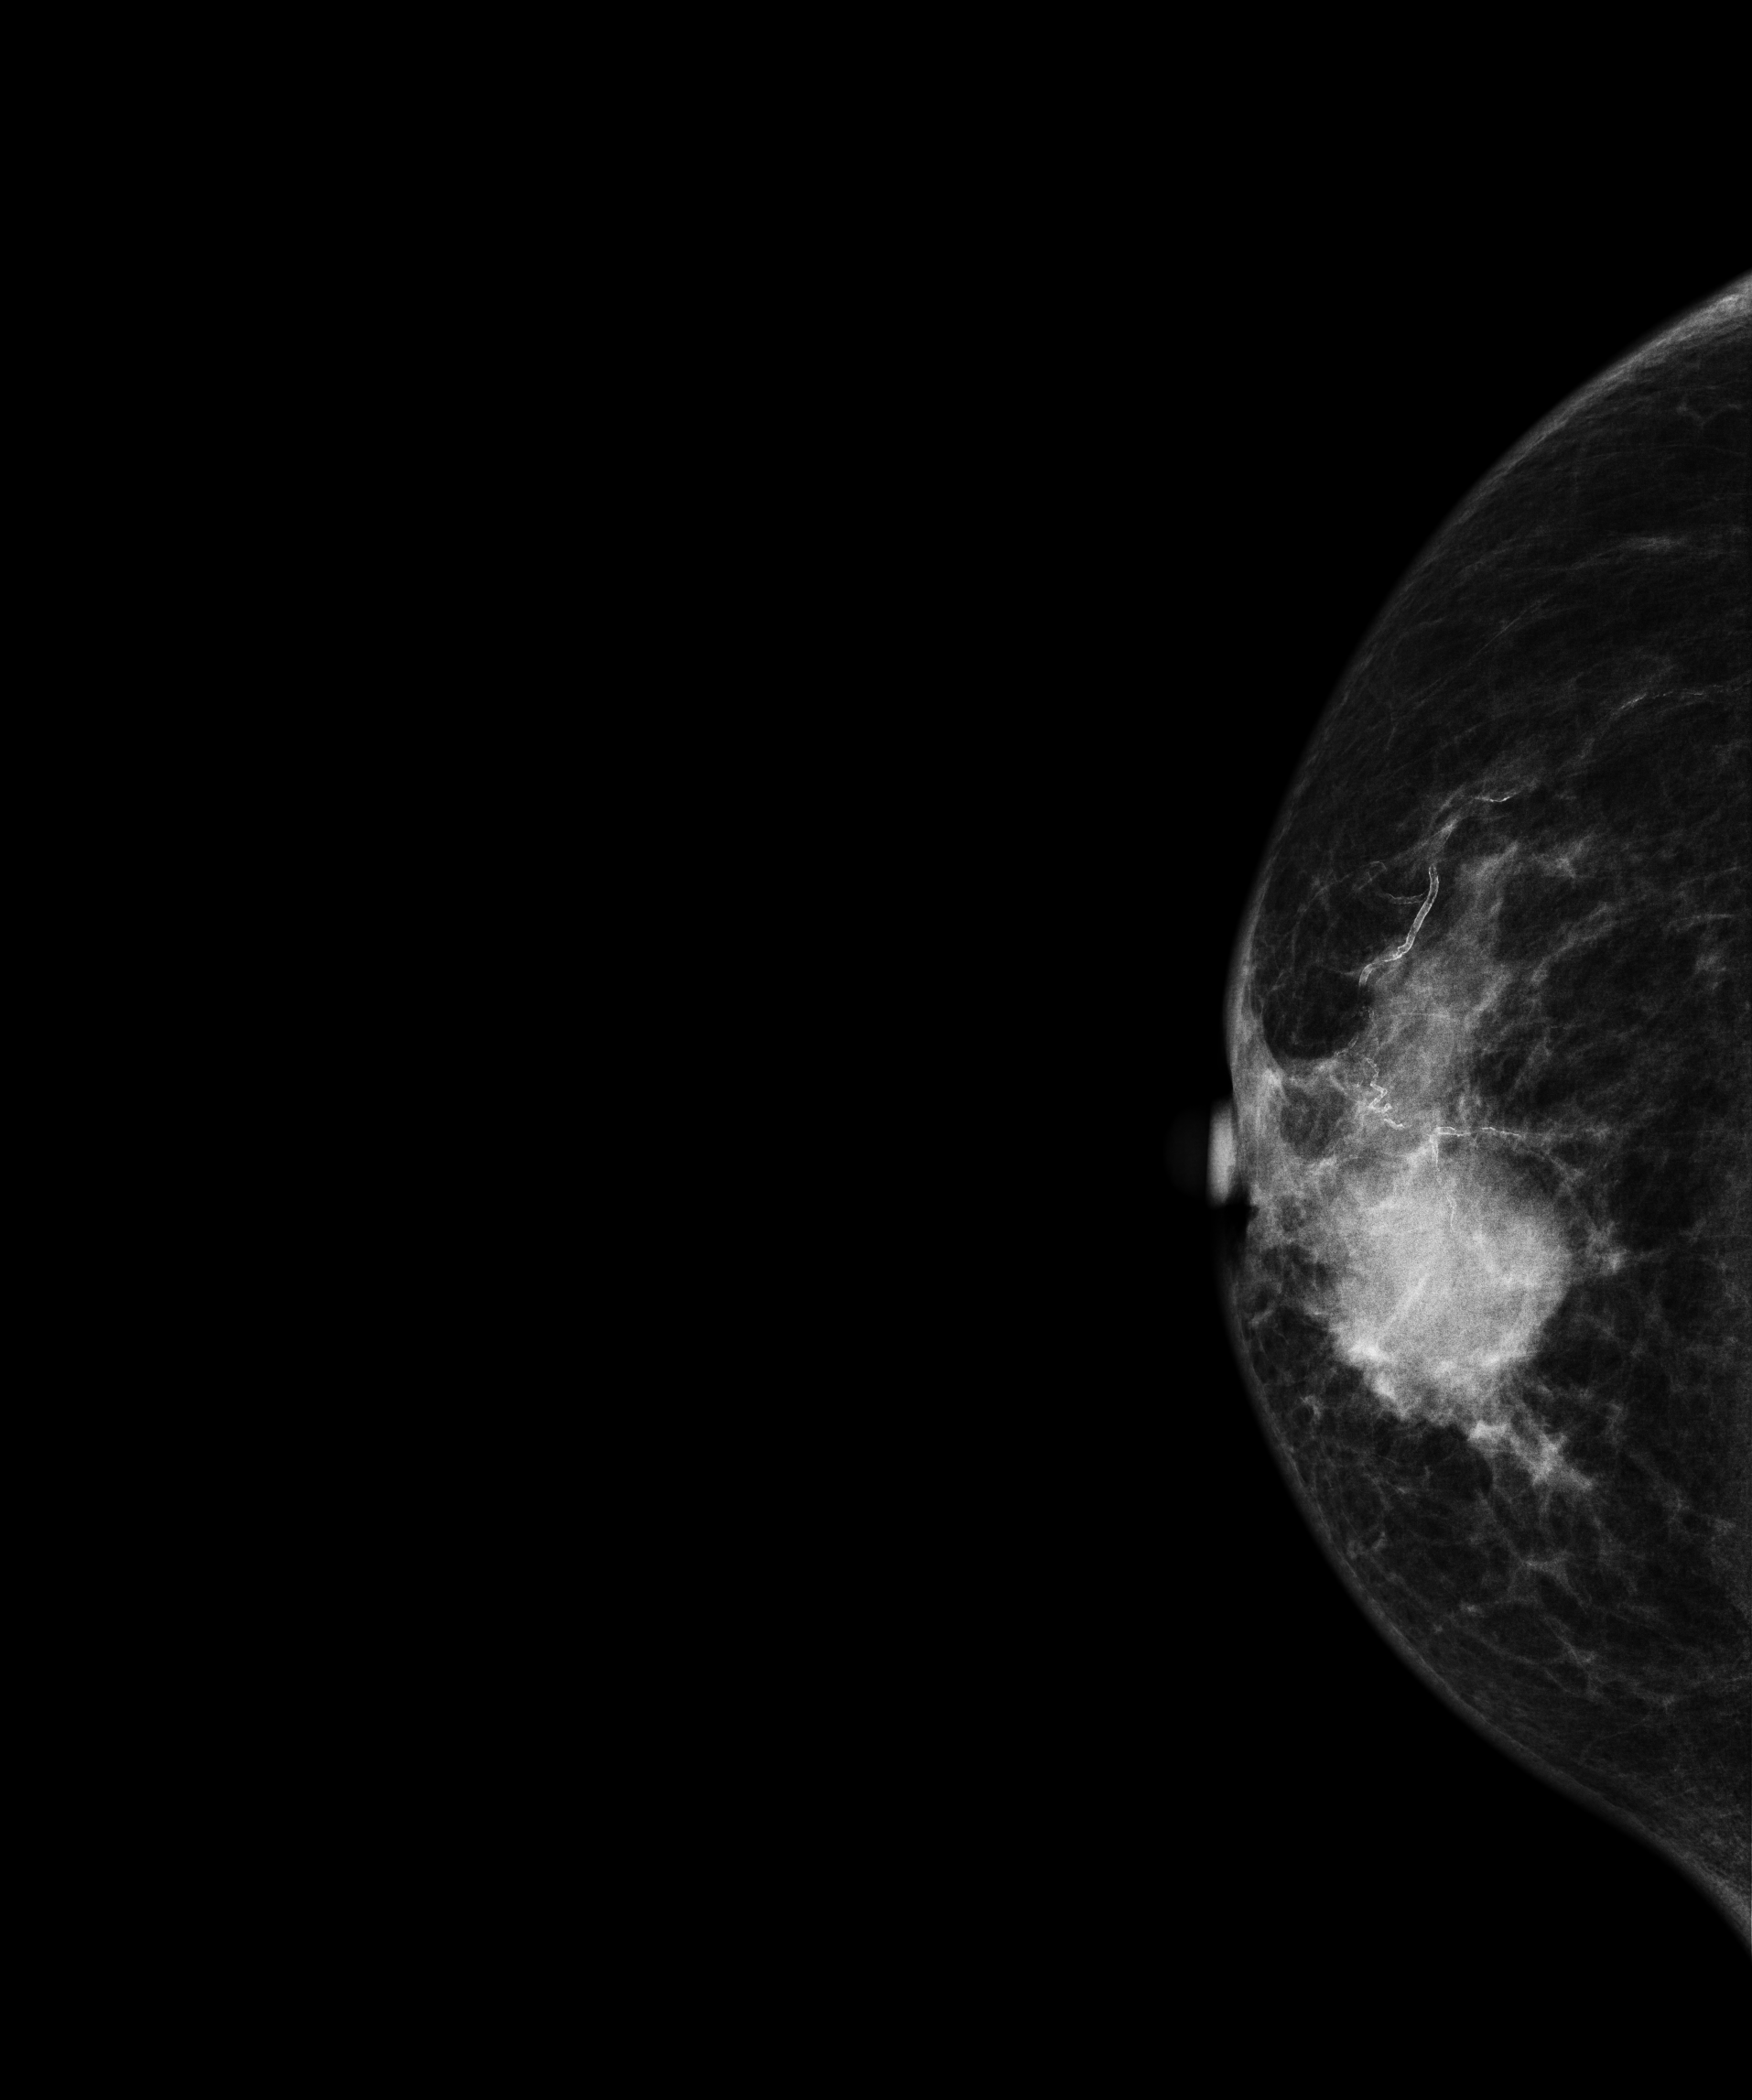
Mammogram, right breast, CC view. Patient age 68.
This breast has a mass, histologically confirmed malignant. Molecular subtype: luminal B.